MLO mammogram of the left breast. 51 y/o patient.
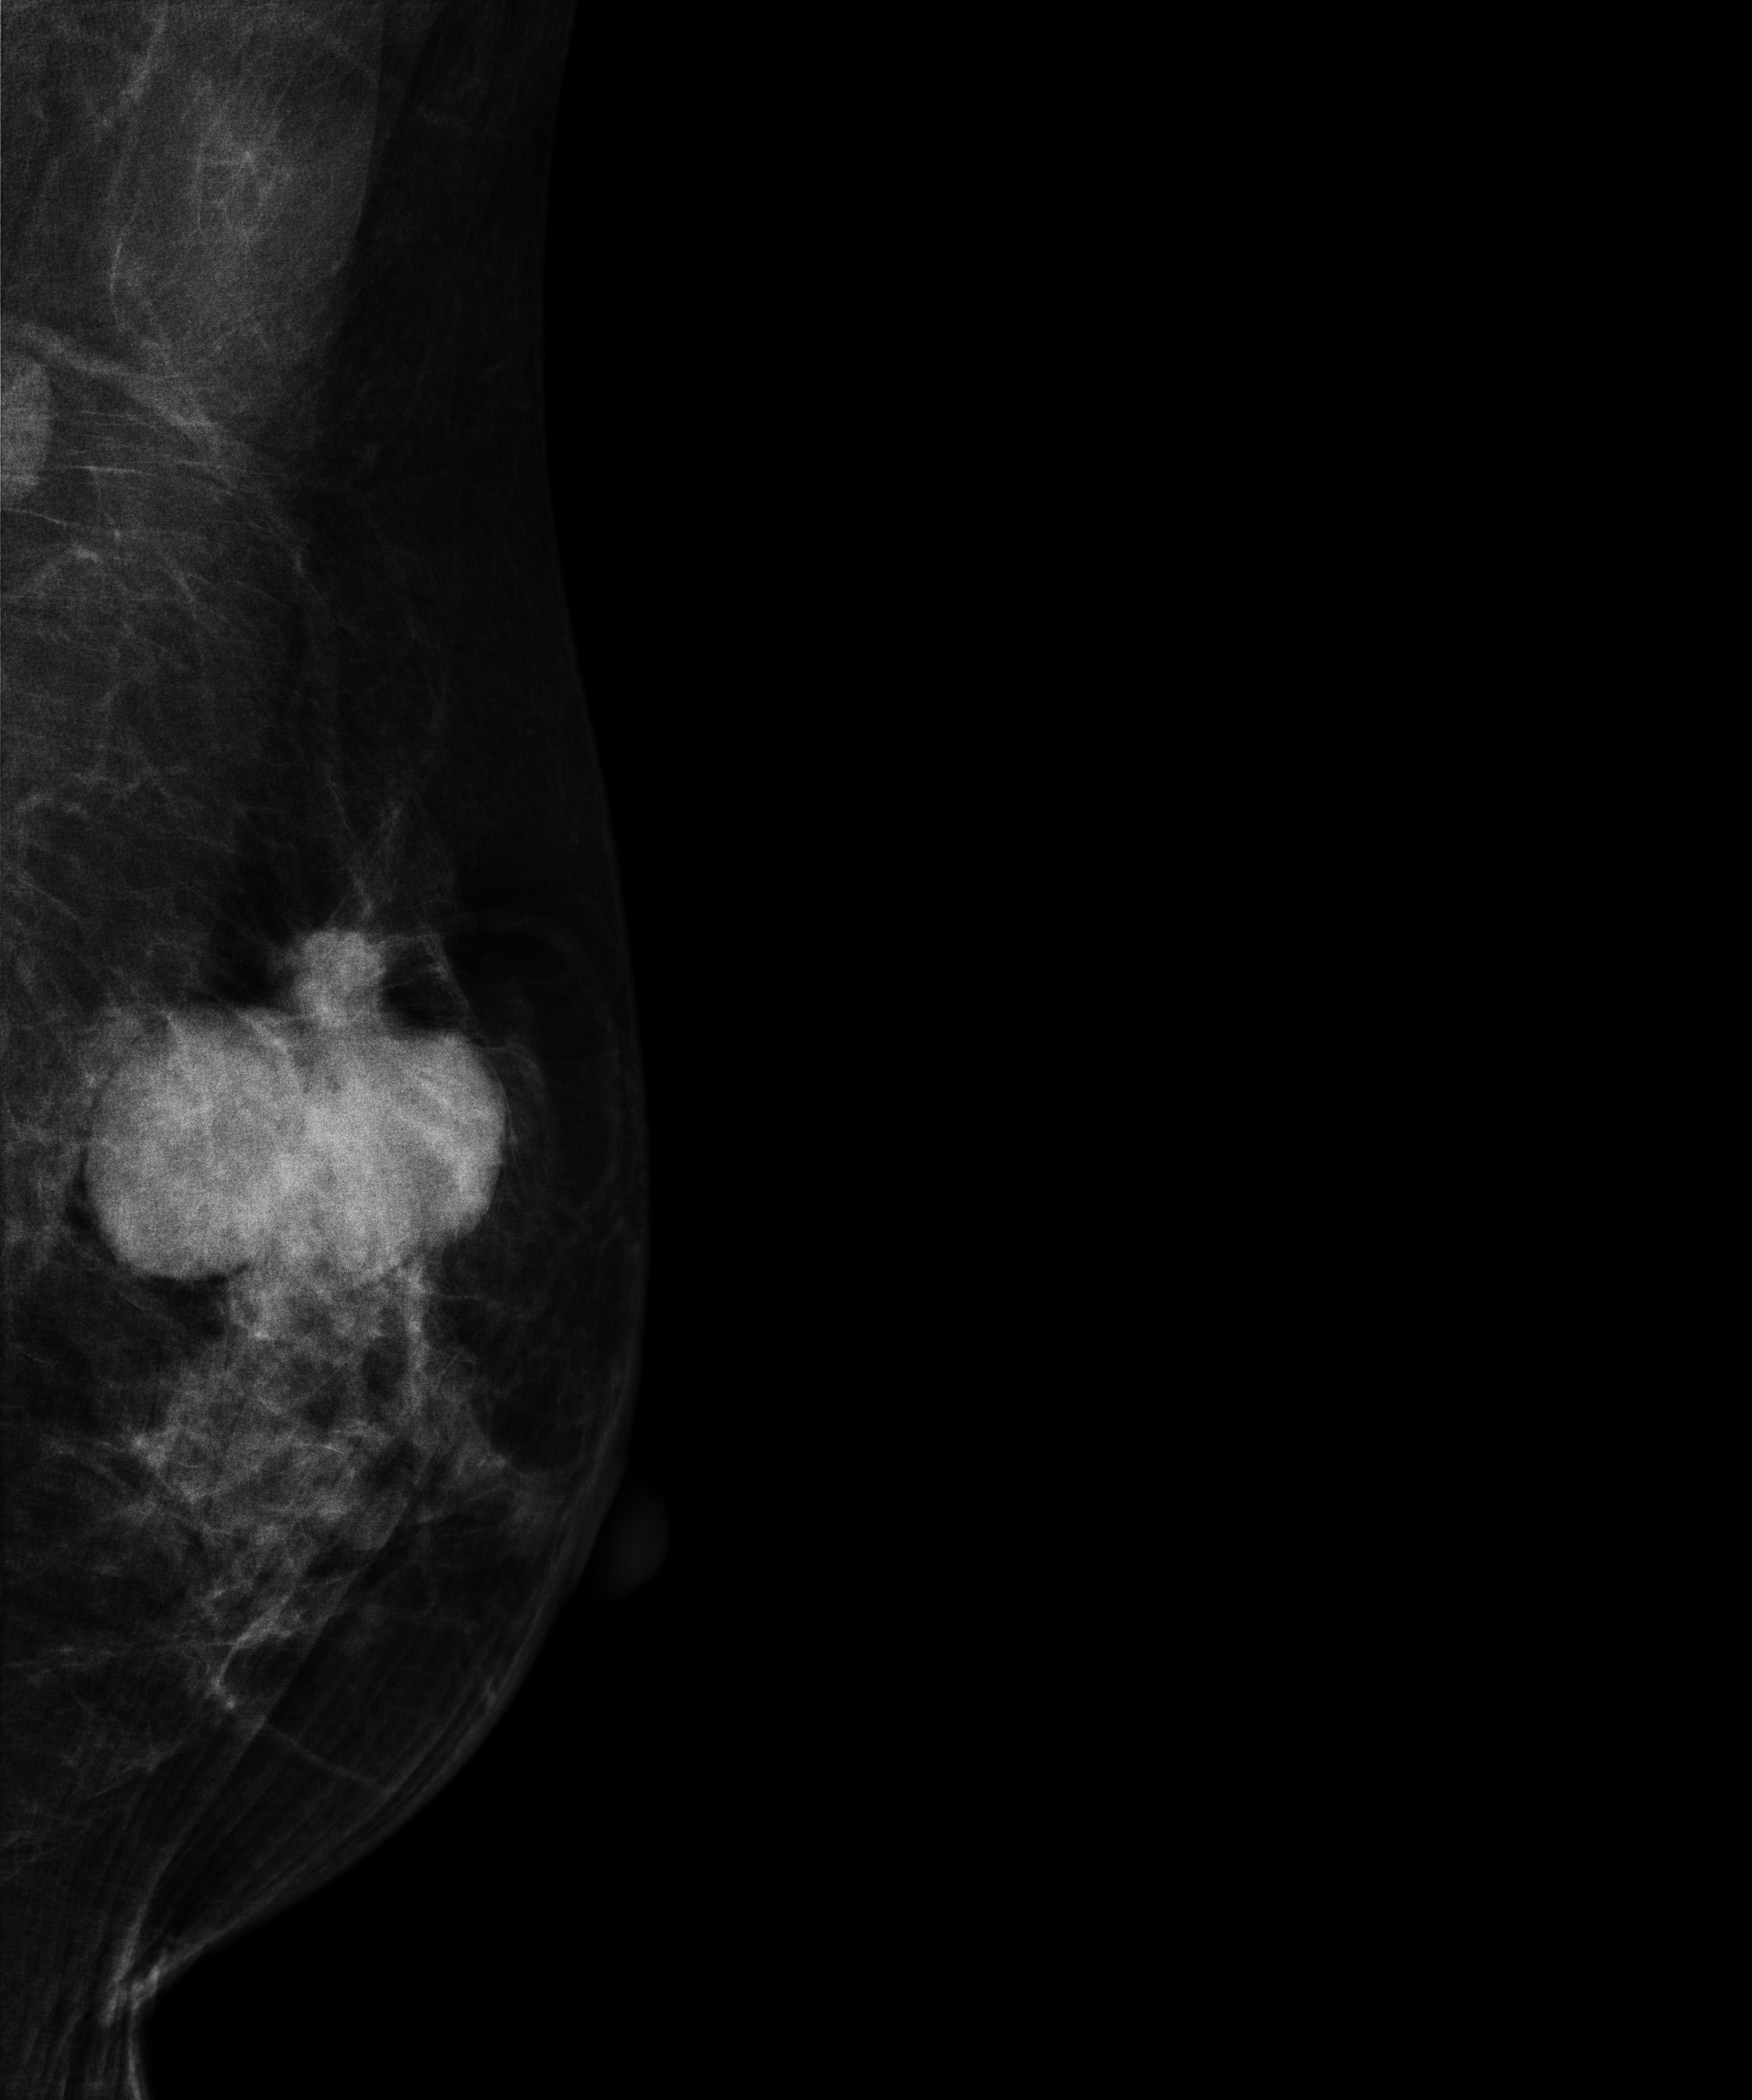
This breast has a mass, biopsy-confirmed malignant. Molecular subtype: luminal B.